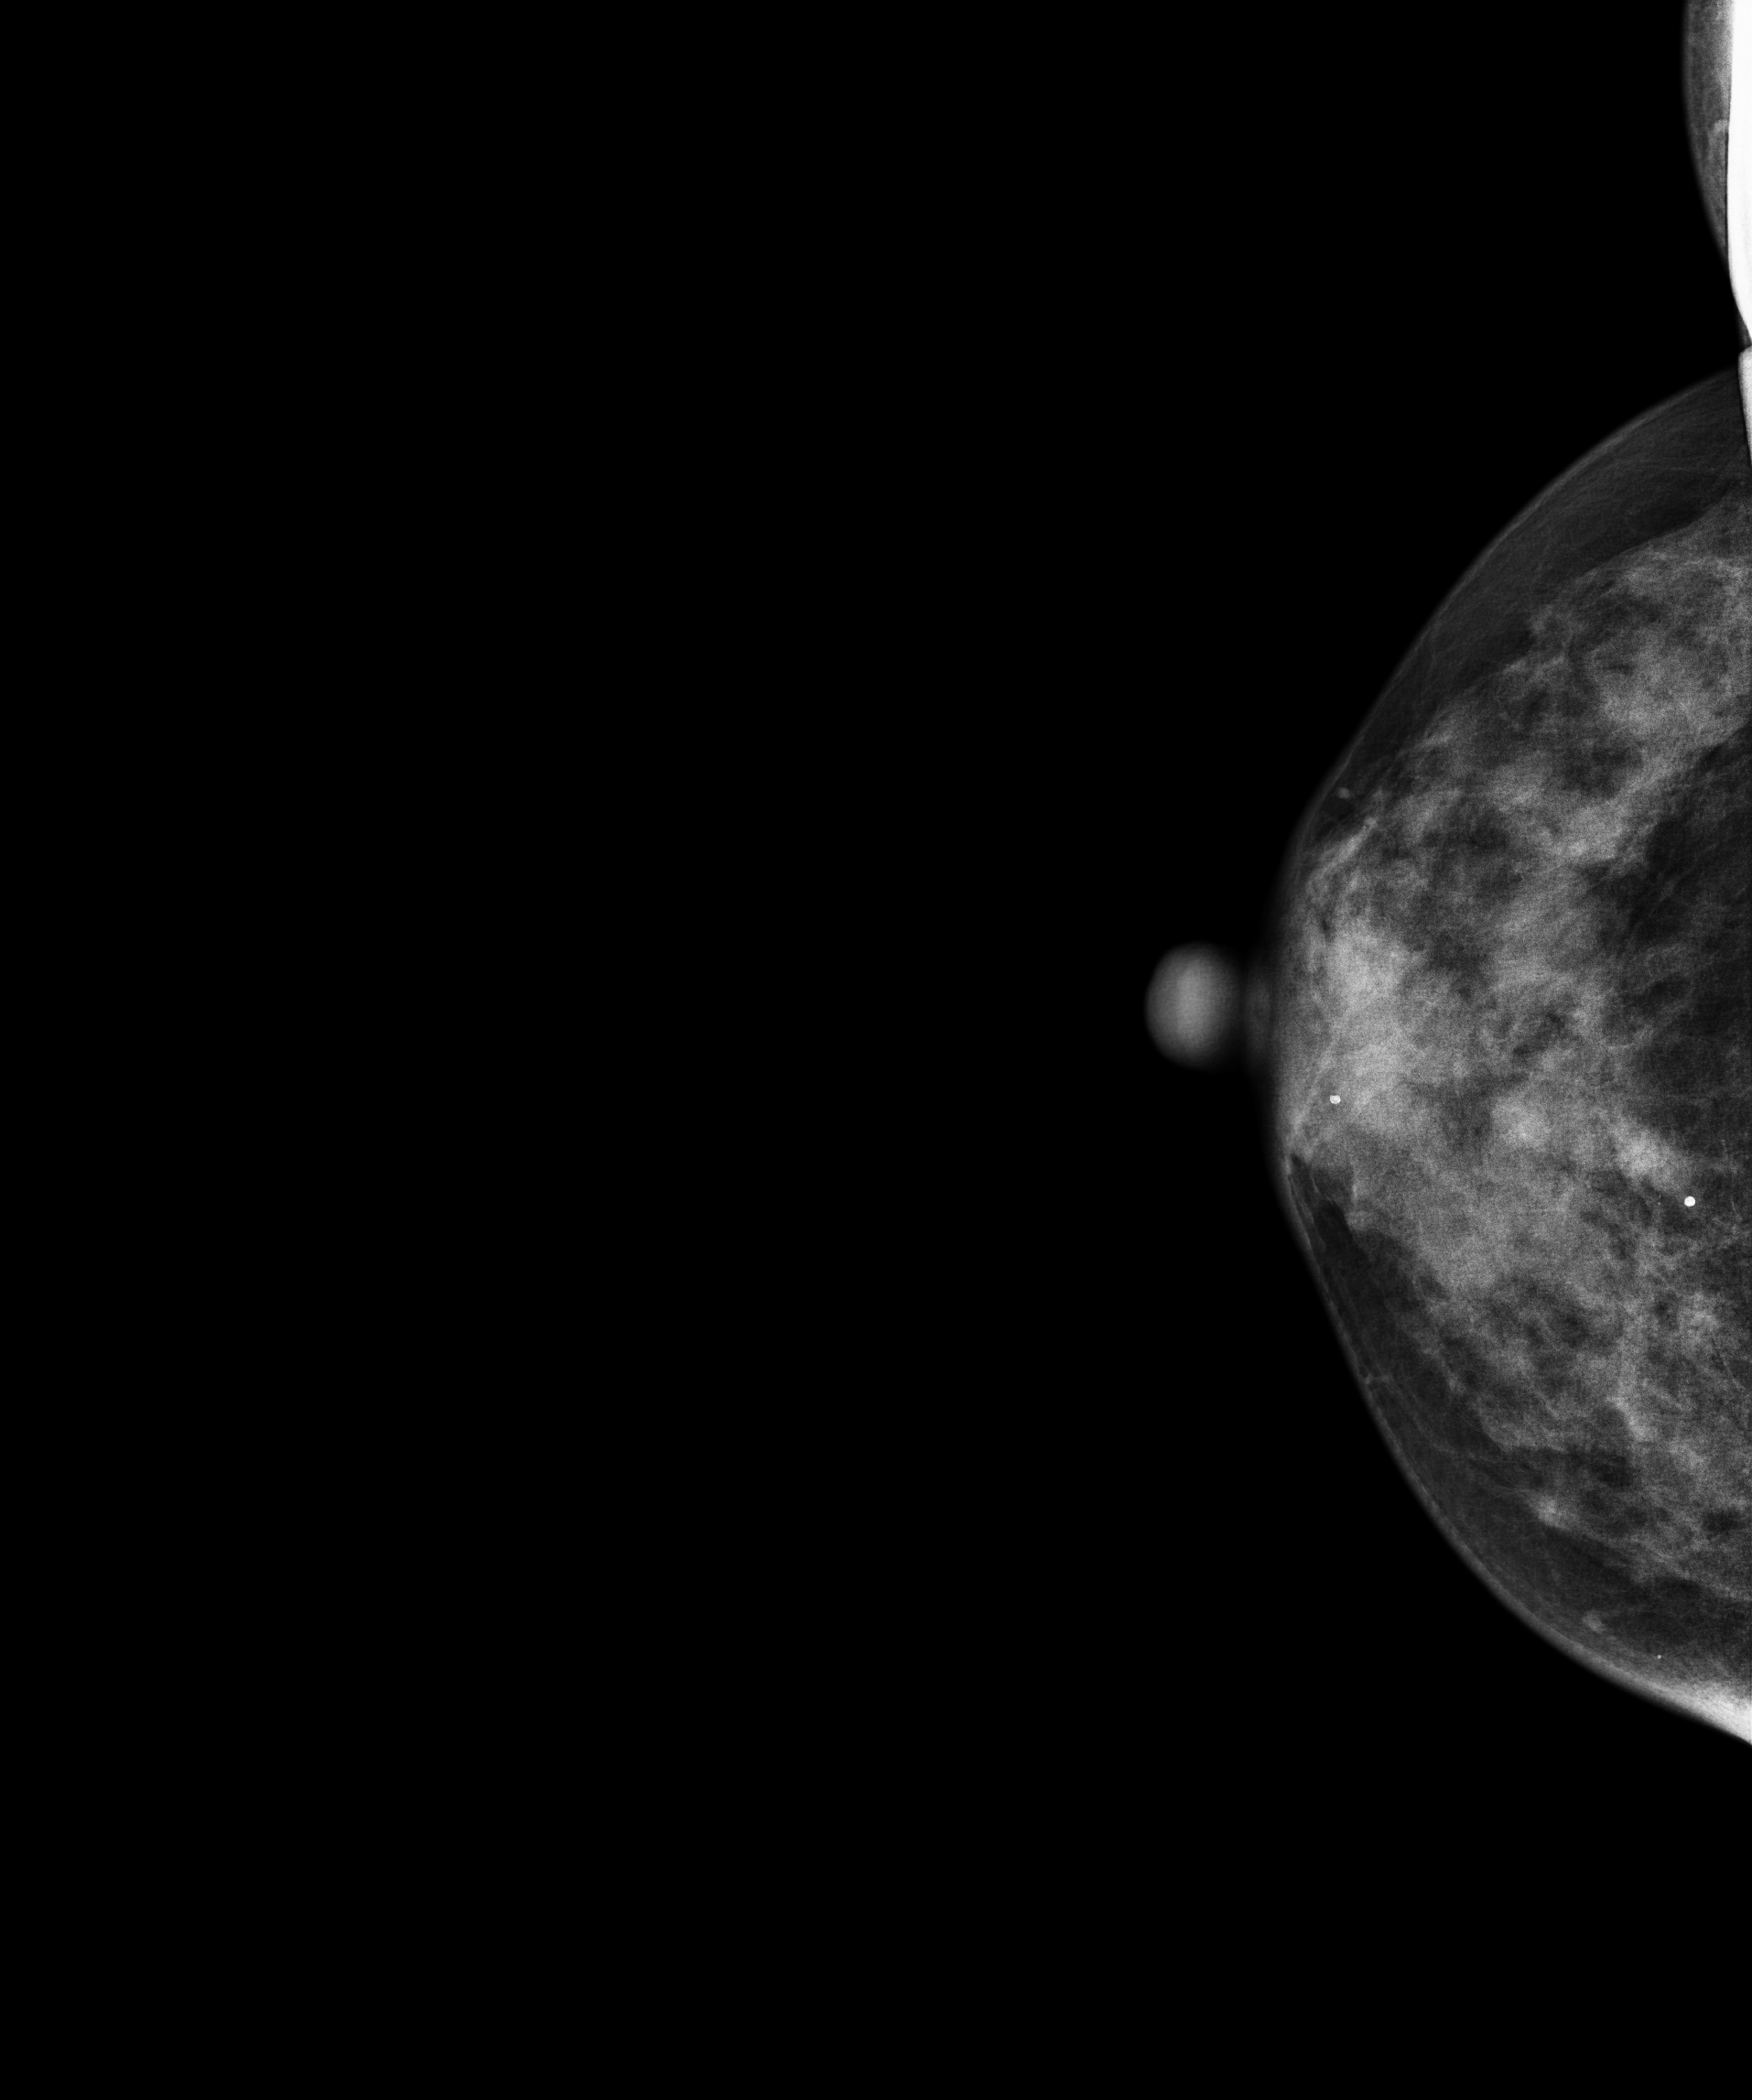
Digital mammography. Right breast, CC projection. 54-year-old patient.
Contralateral breast — no documented abnormality on this side.